Left-breast mammogram, medio-lateral oblique. 33 y/o patient.
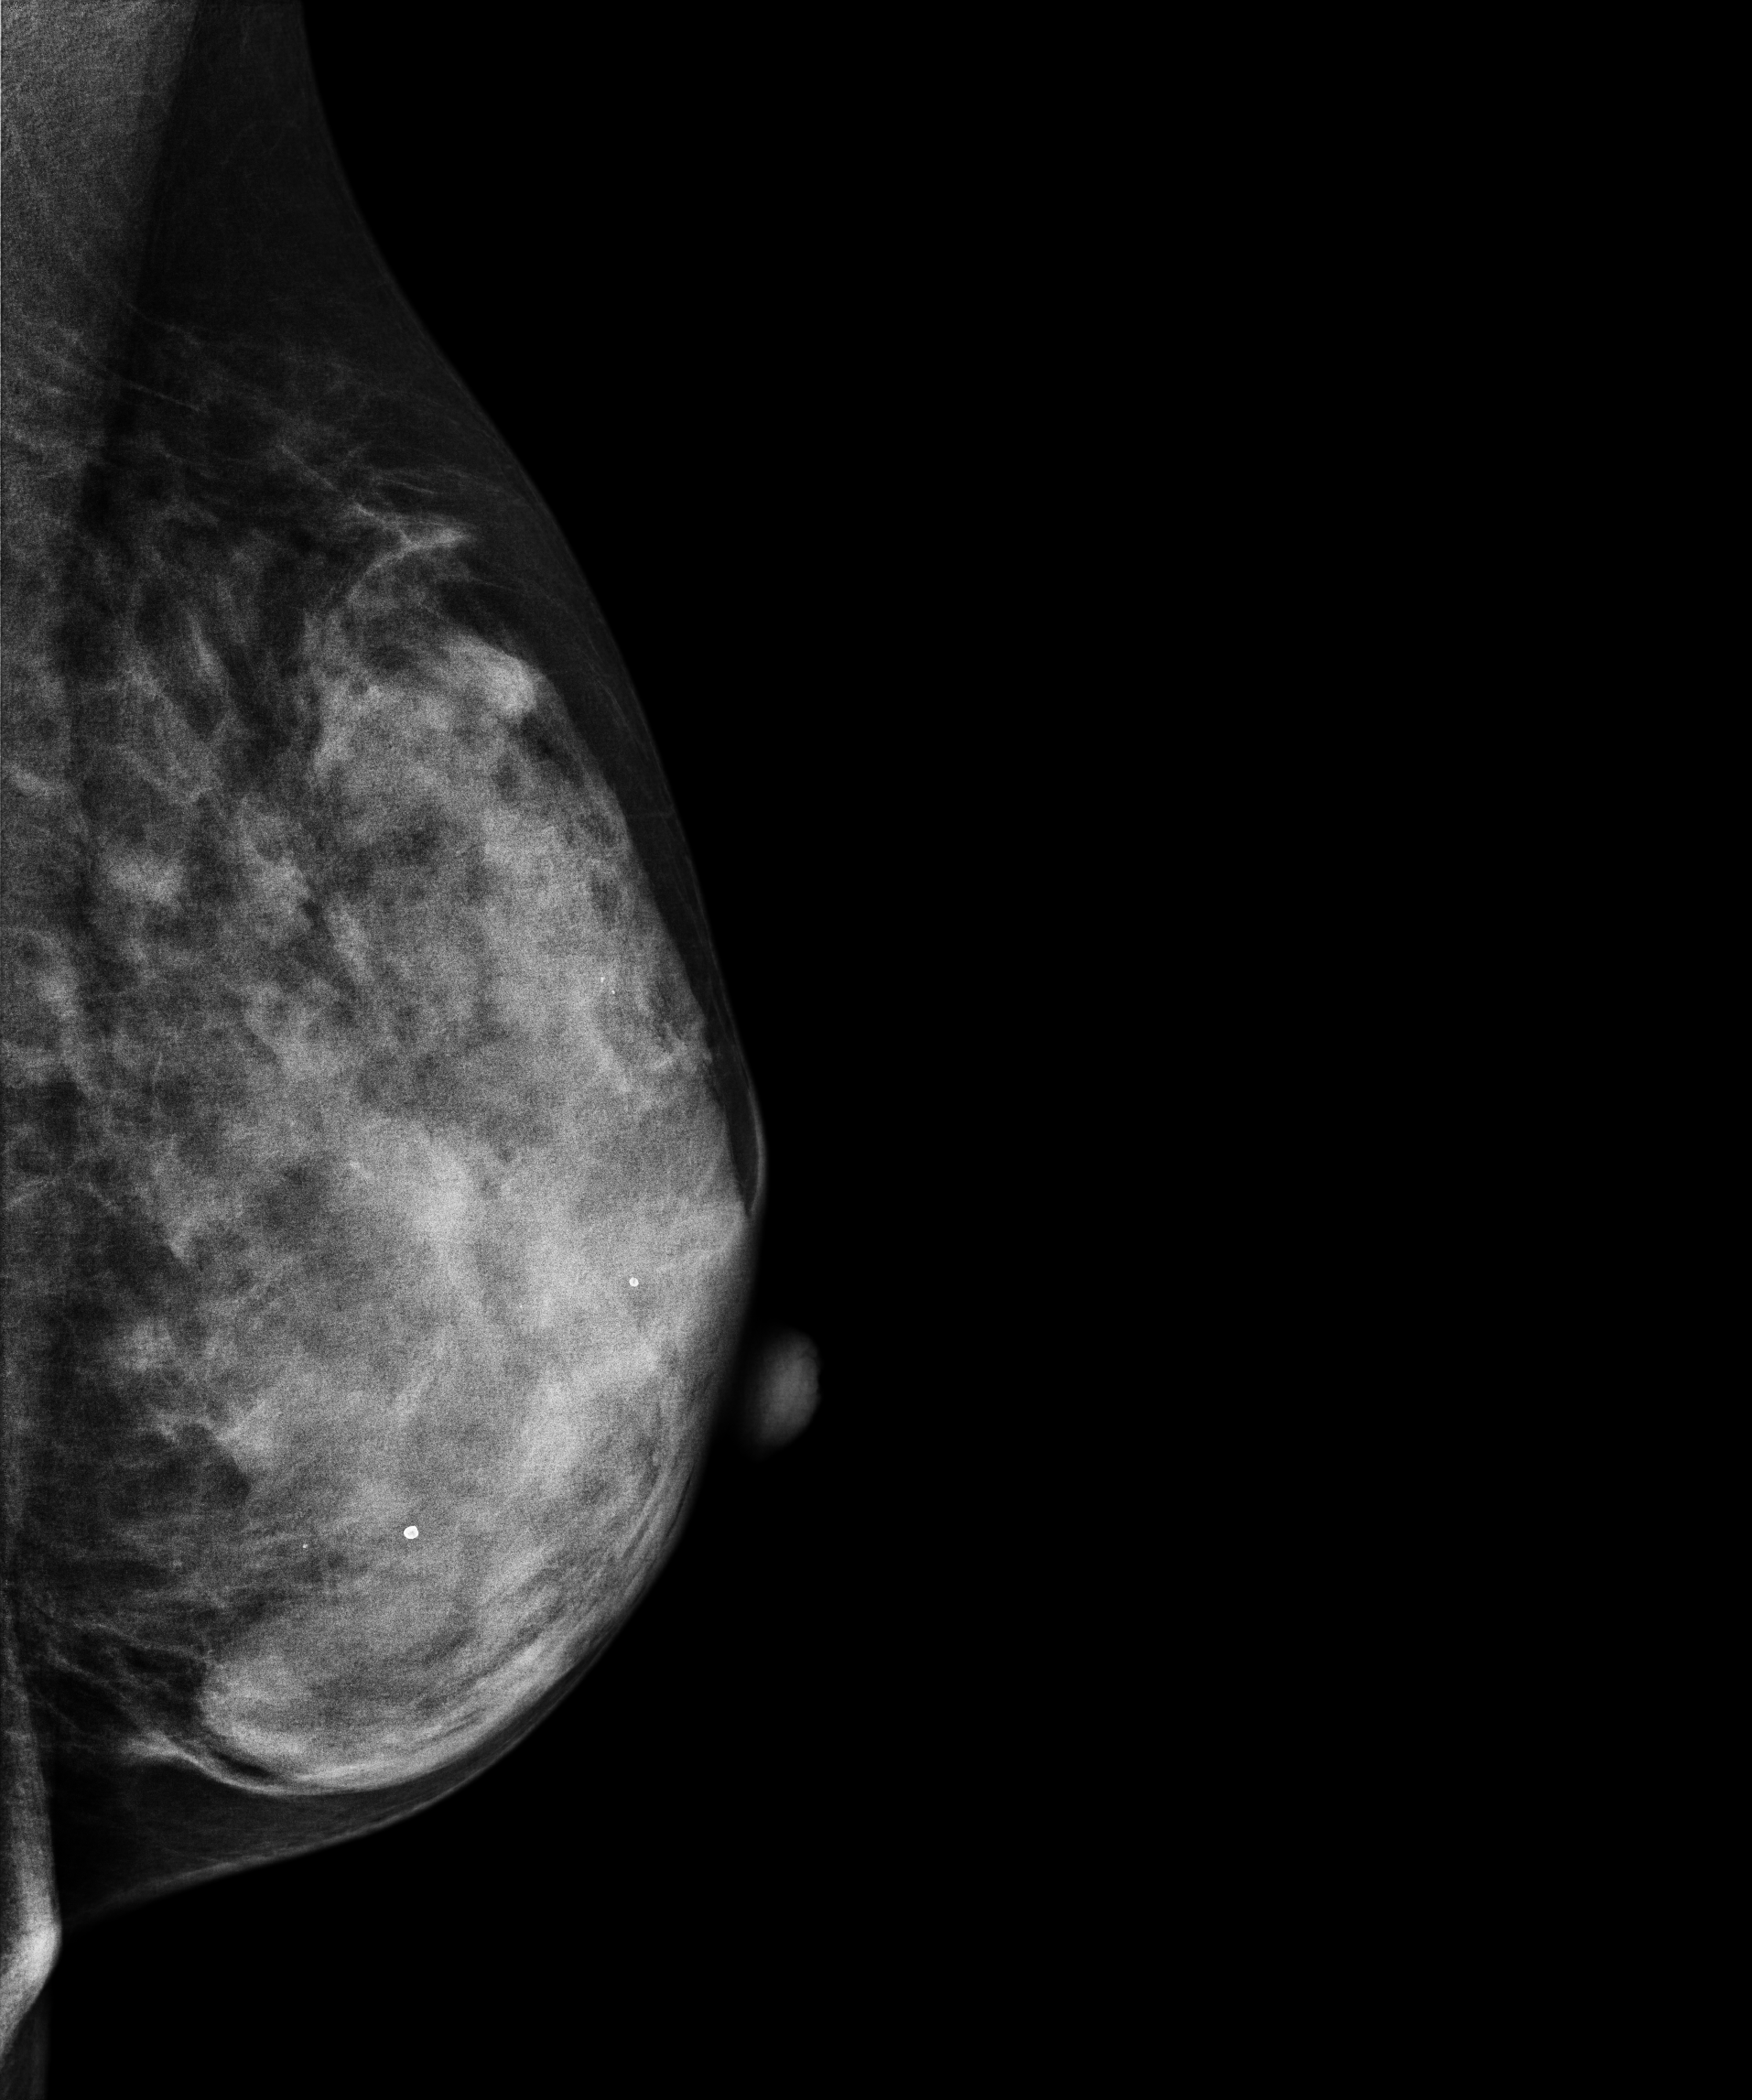
This breast has a mass and calcifications, histologically confirmed malignant.